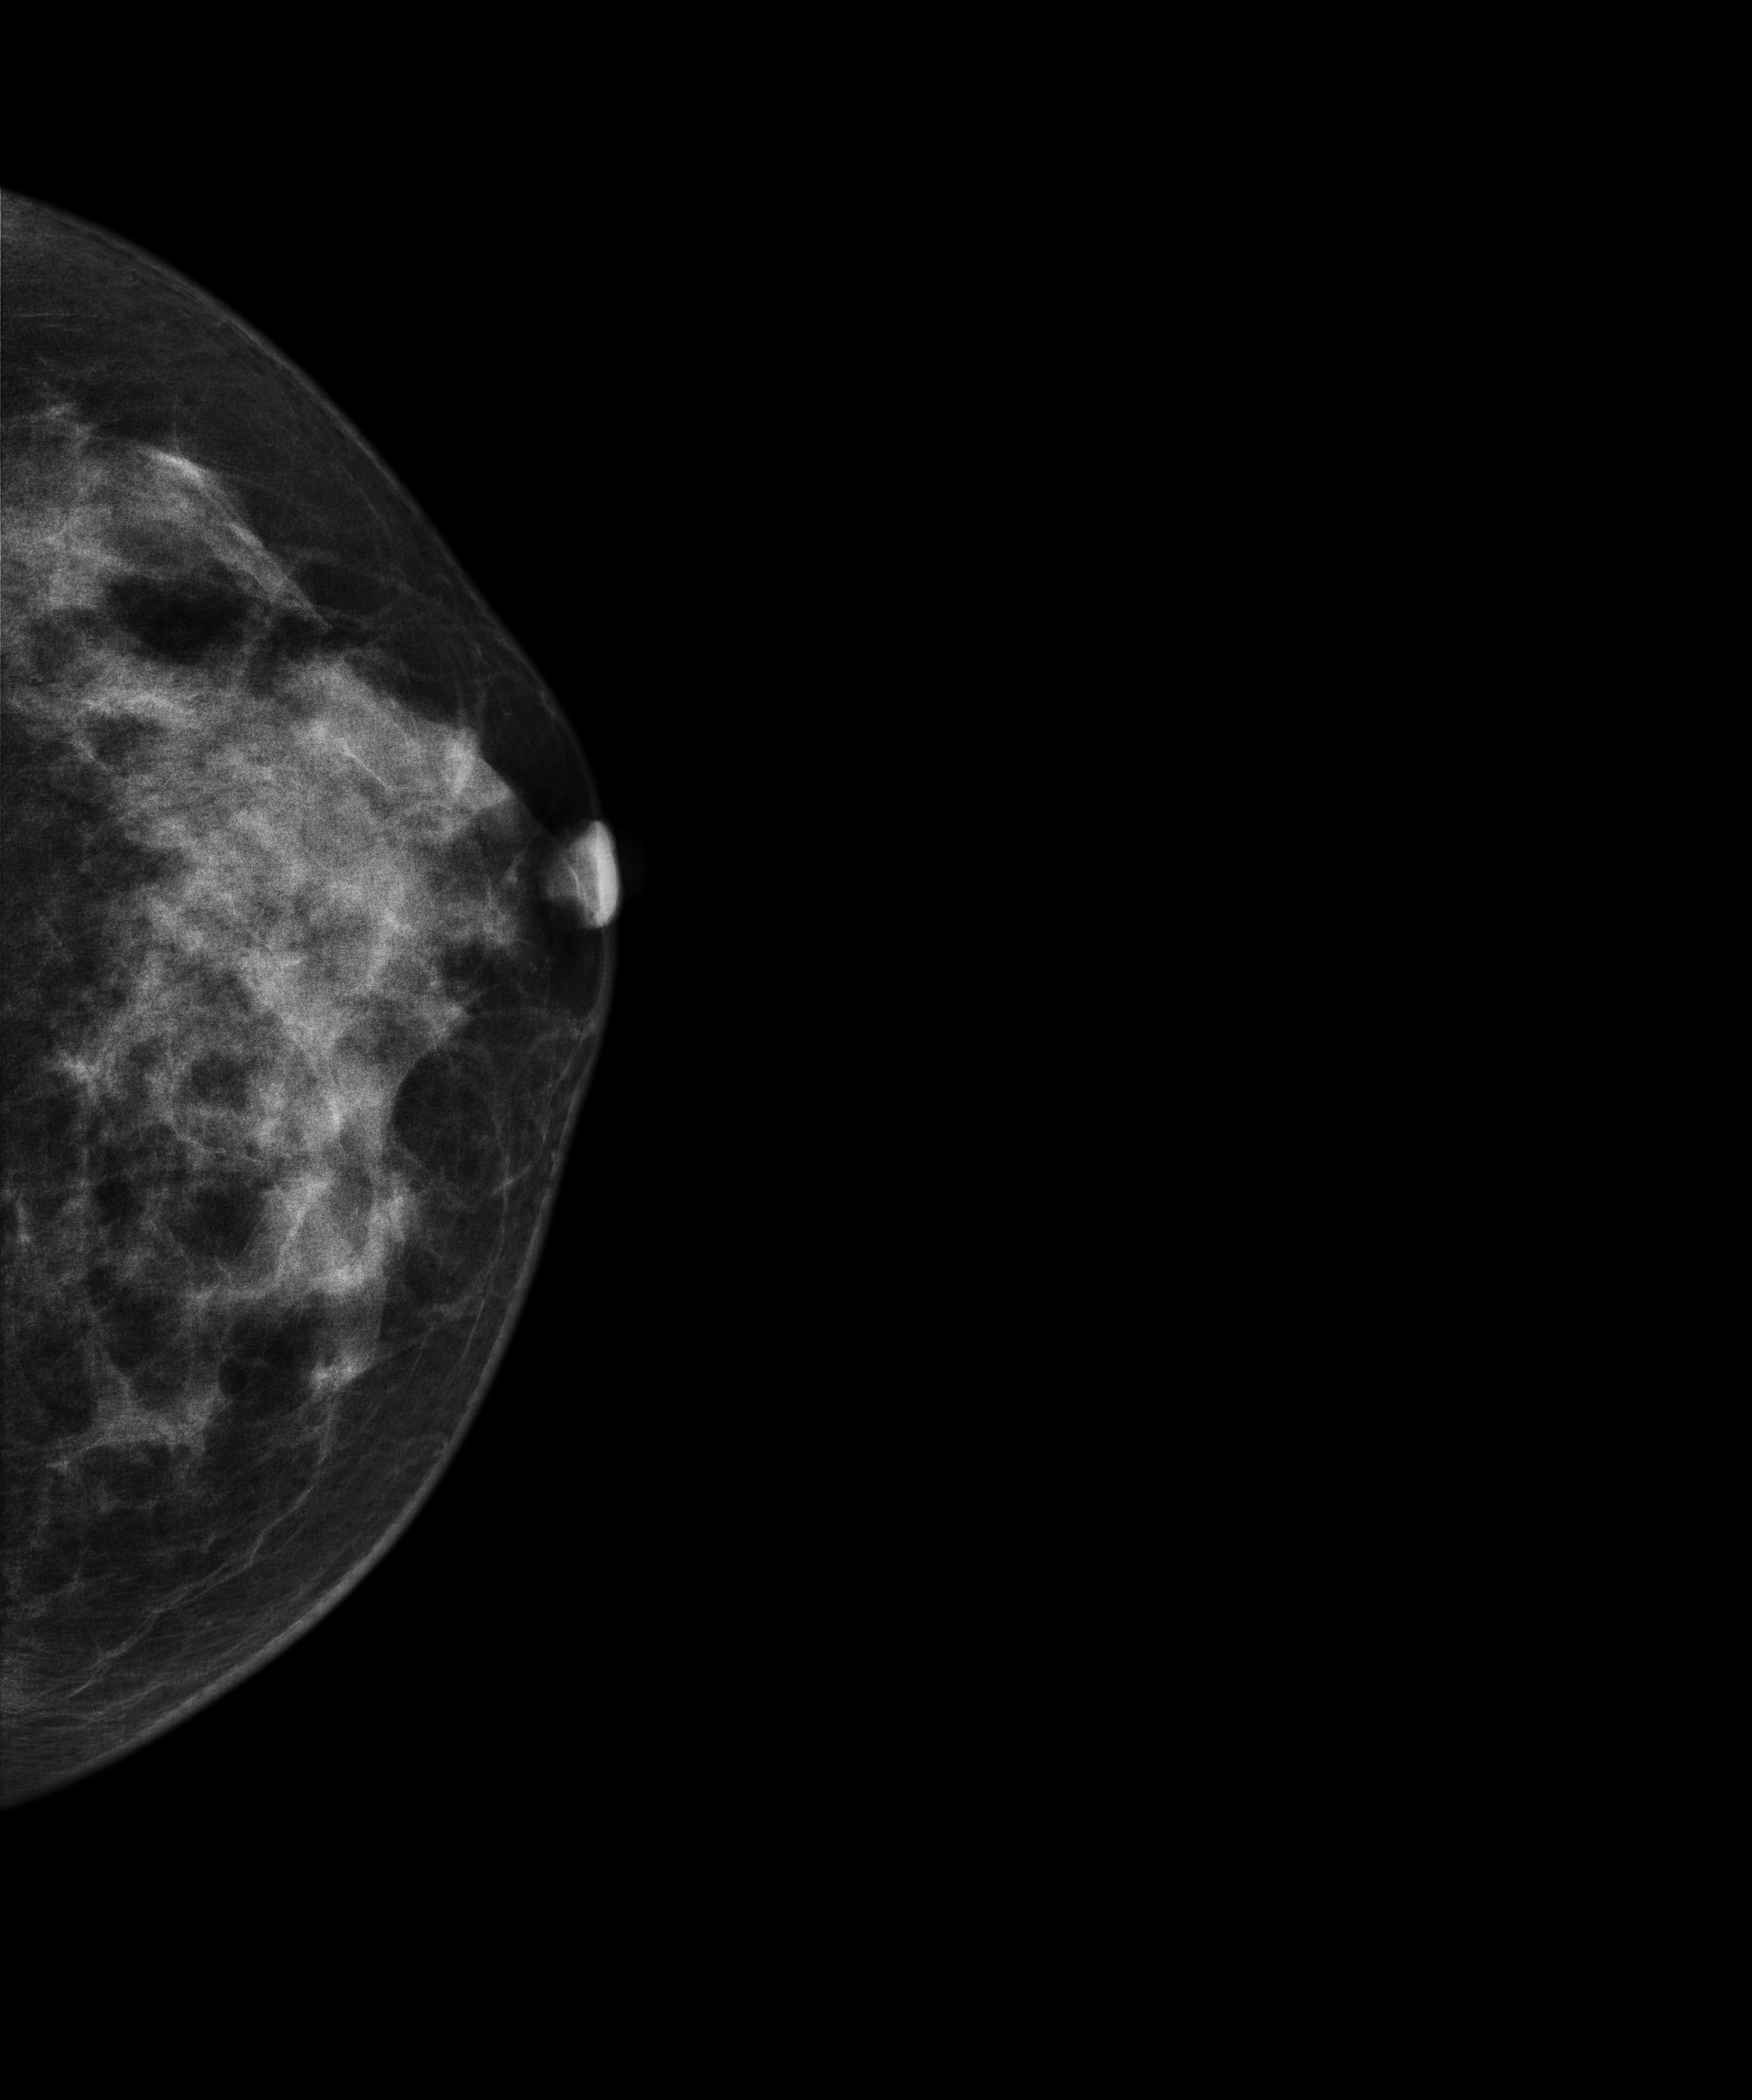
Cranio-caudal mammogram of the left breast. Patient age 51.
This breast has a mass, pathology-confirmed malignant.